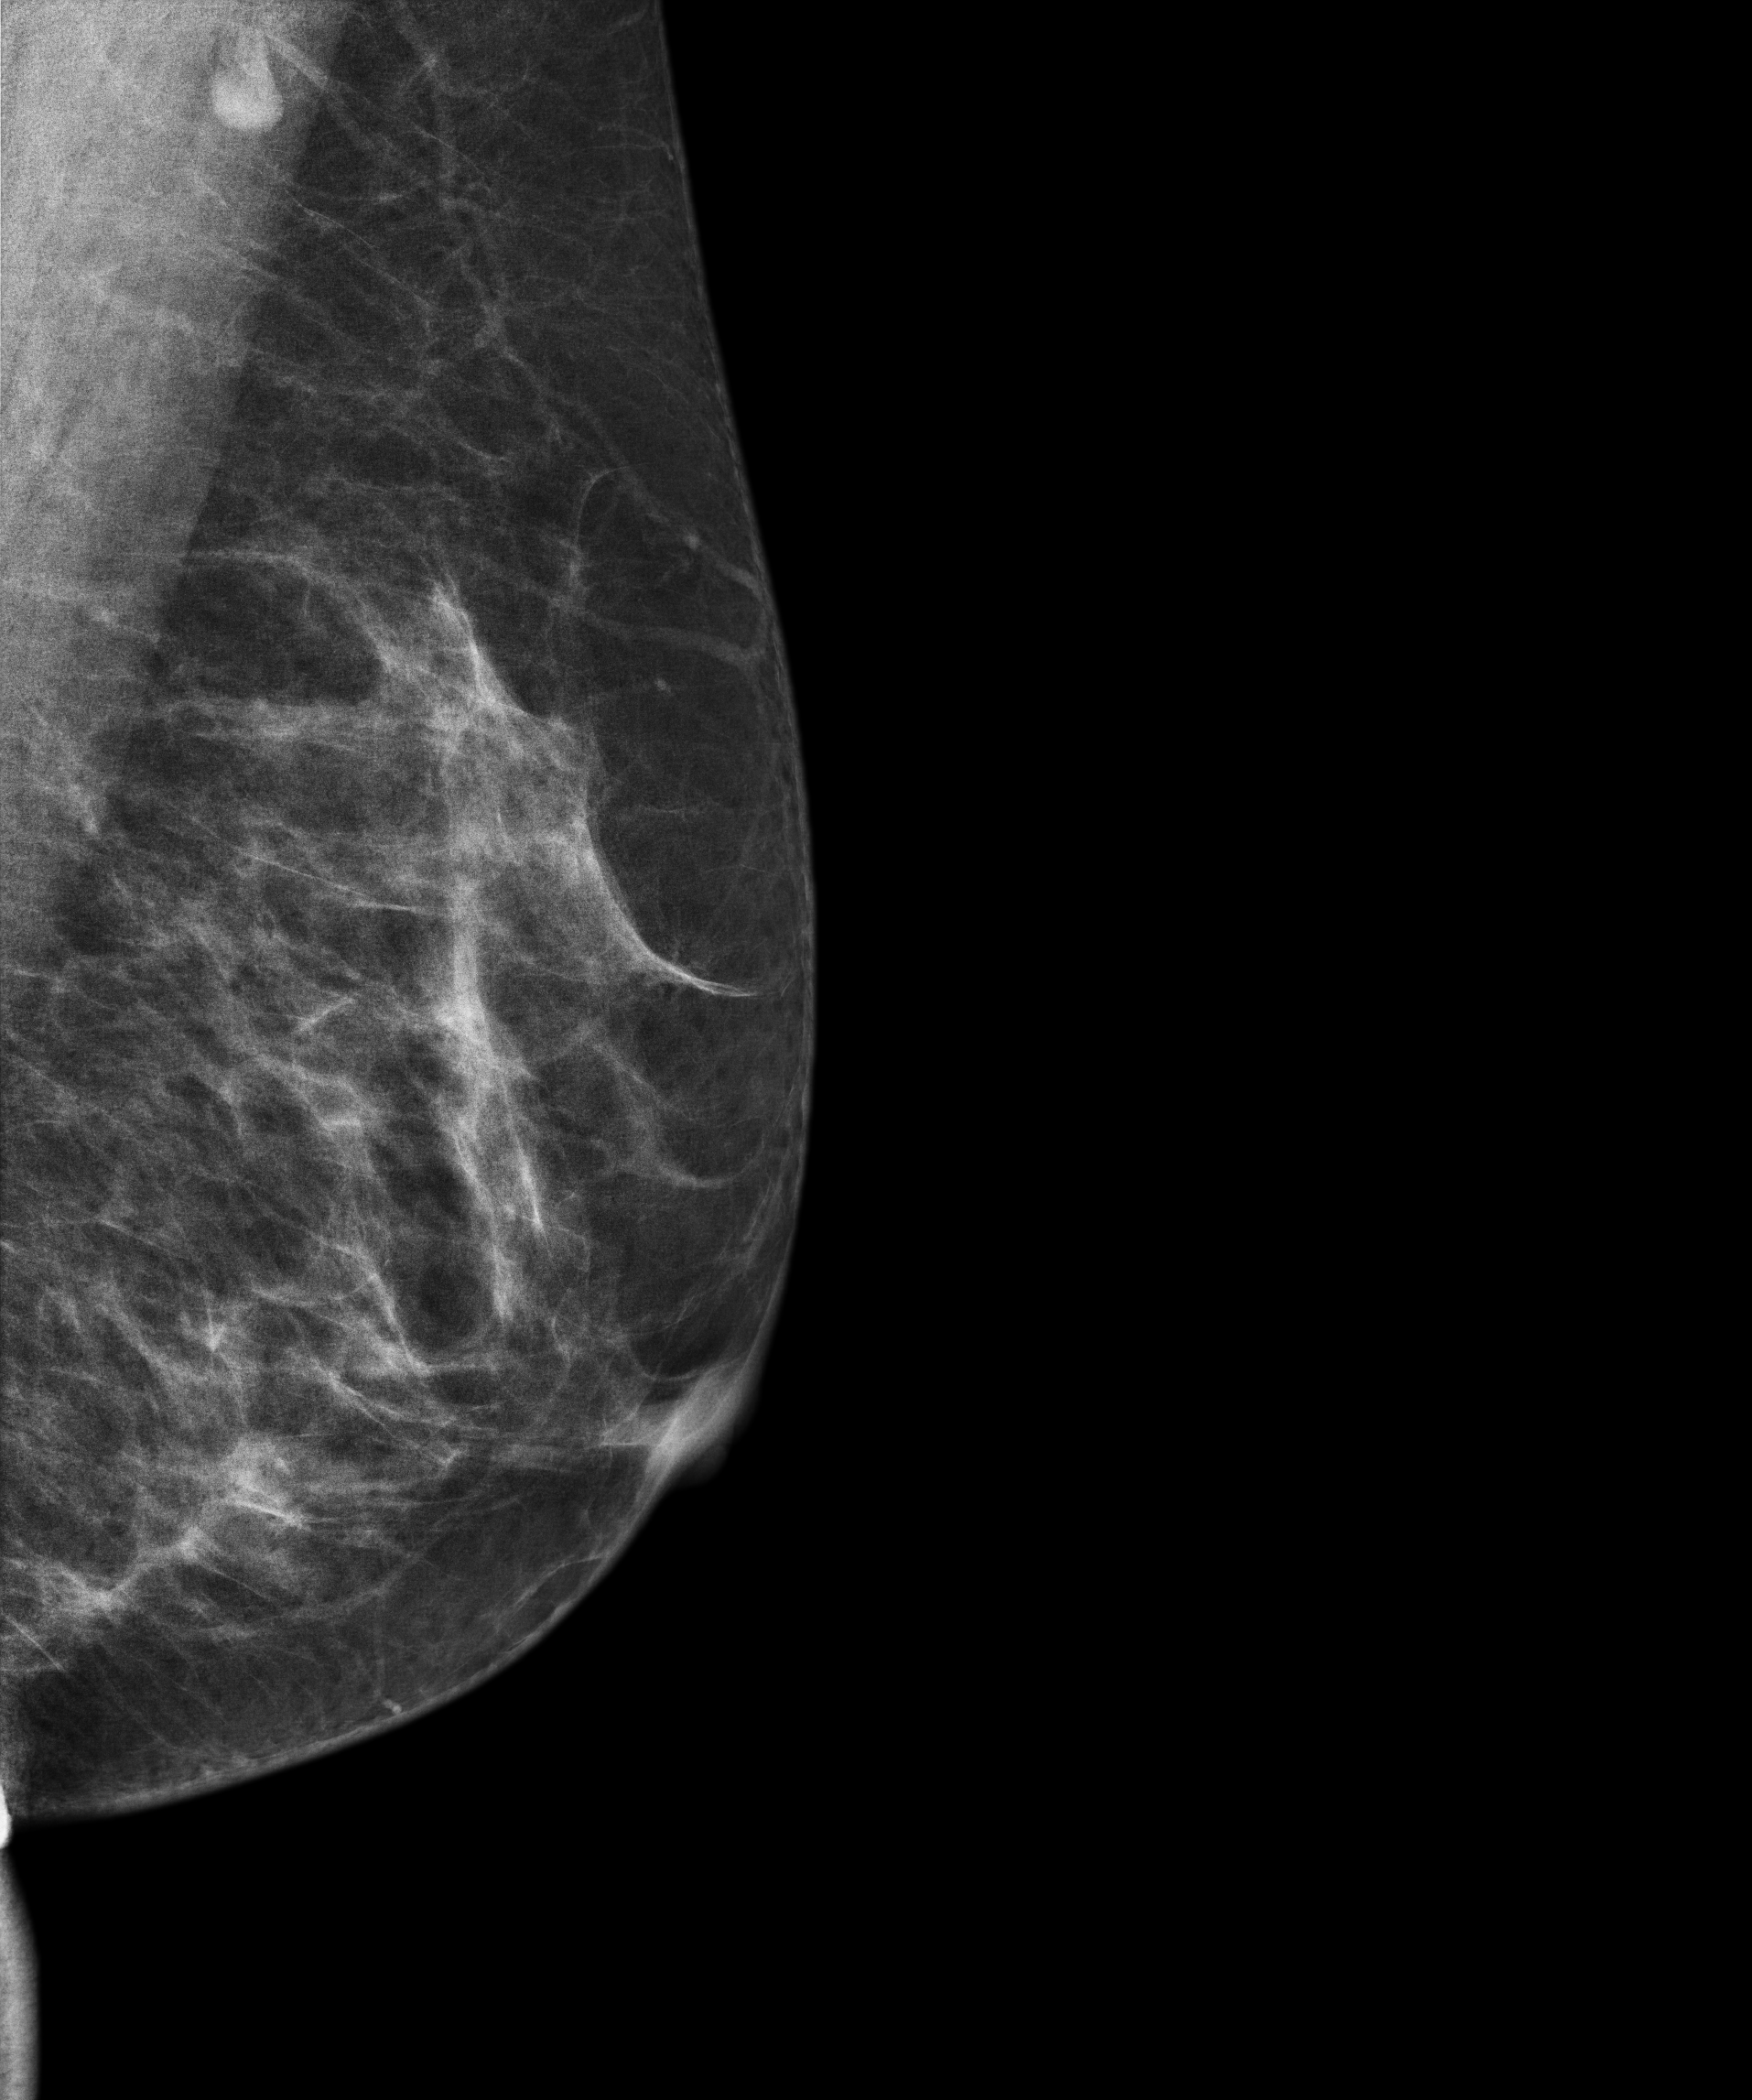
Mammogram, left breast, medio-lateral oblique view. 43-year-old patient.
Contralateral breast — no documented abnormality on this side.